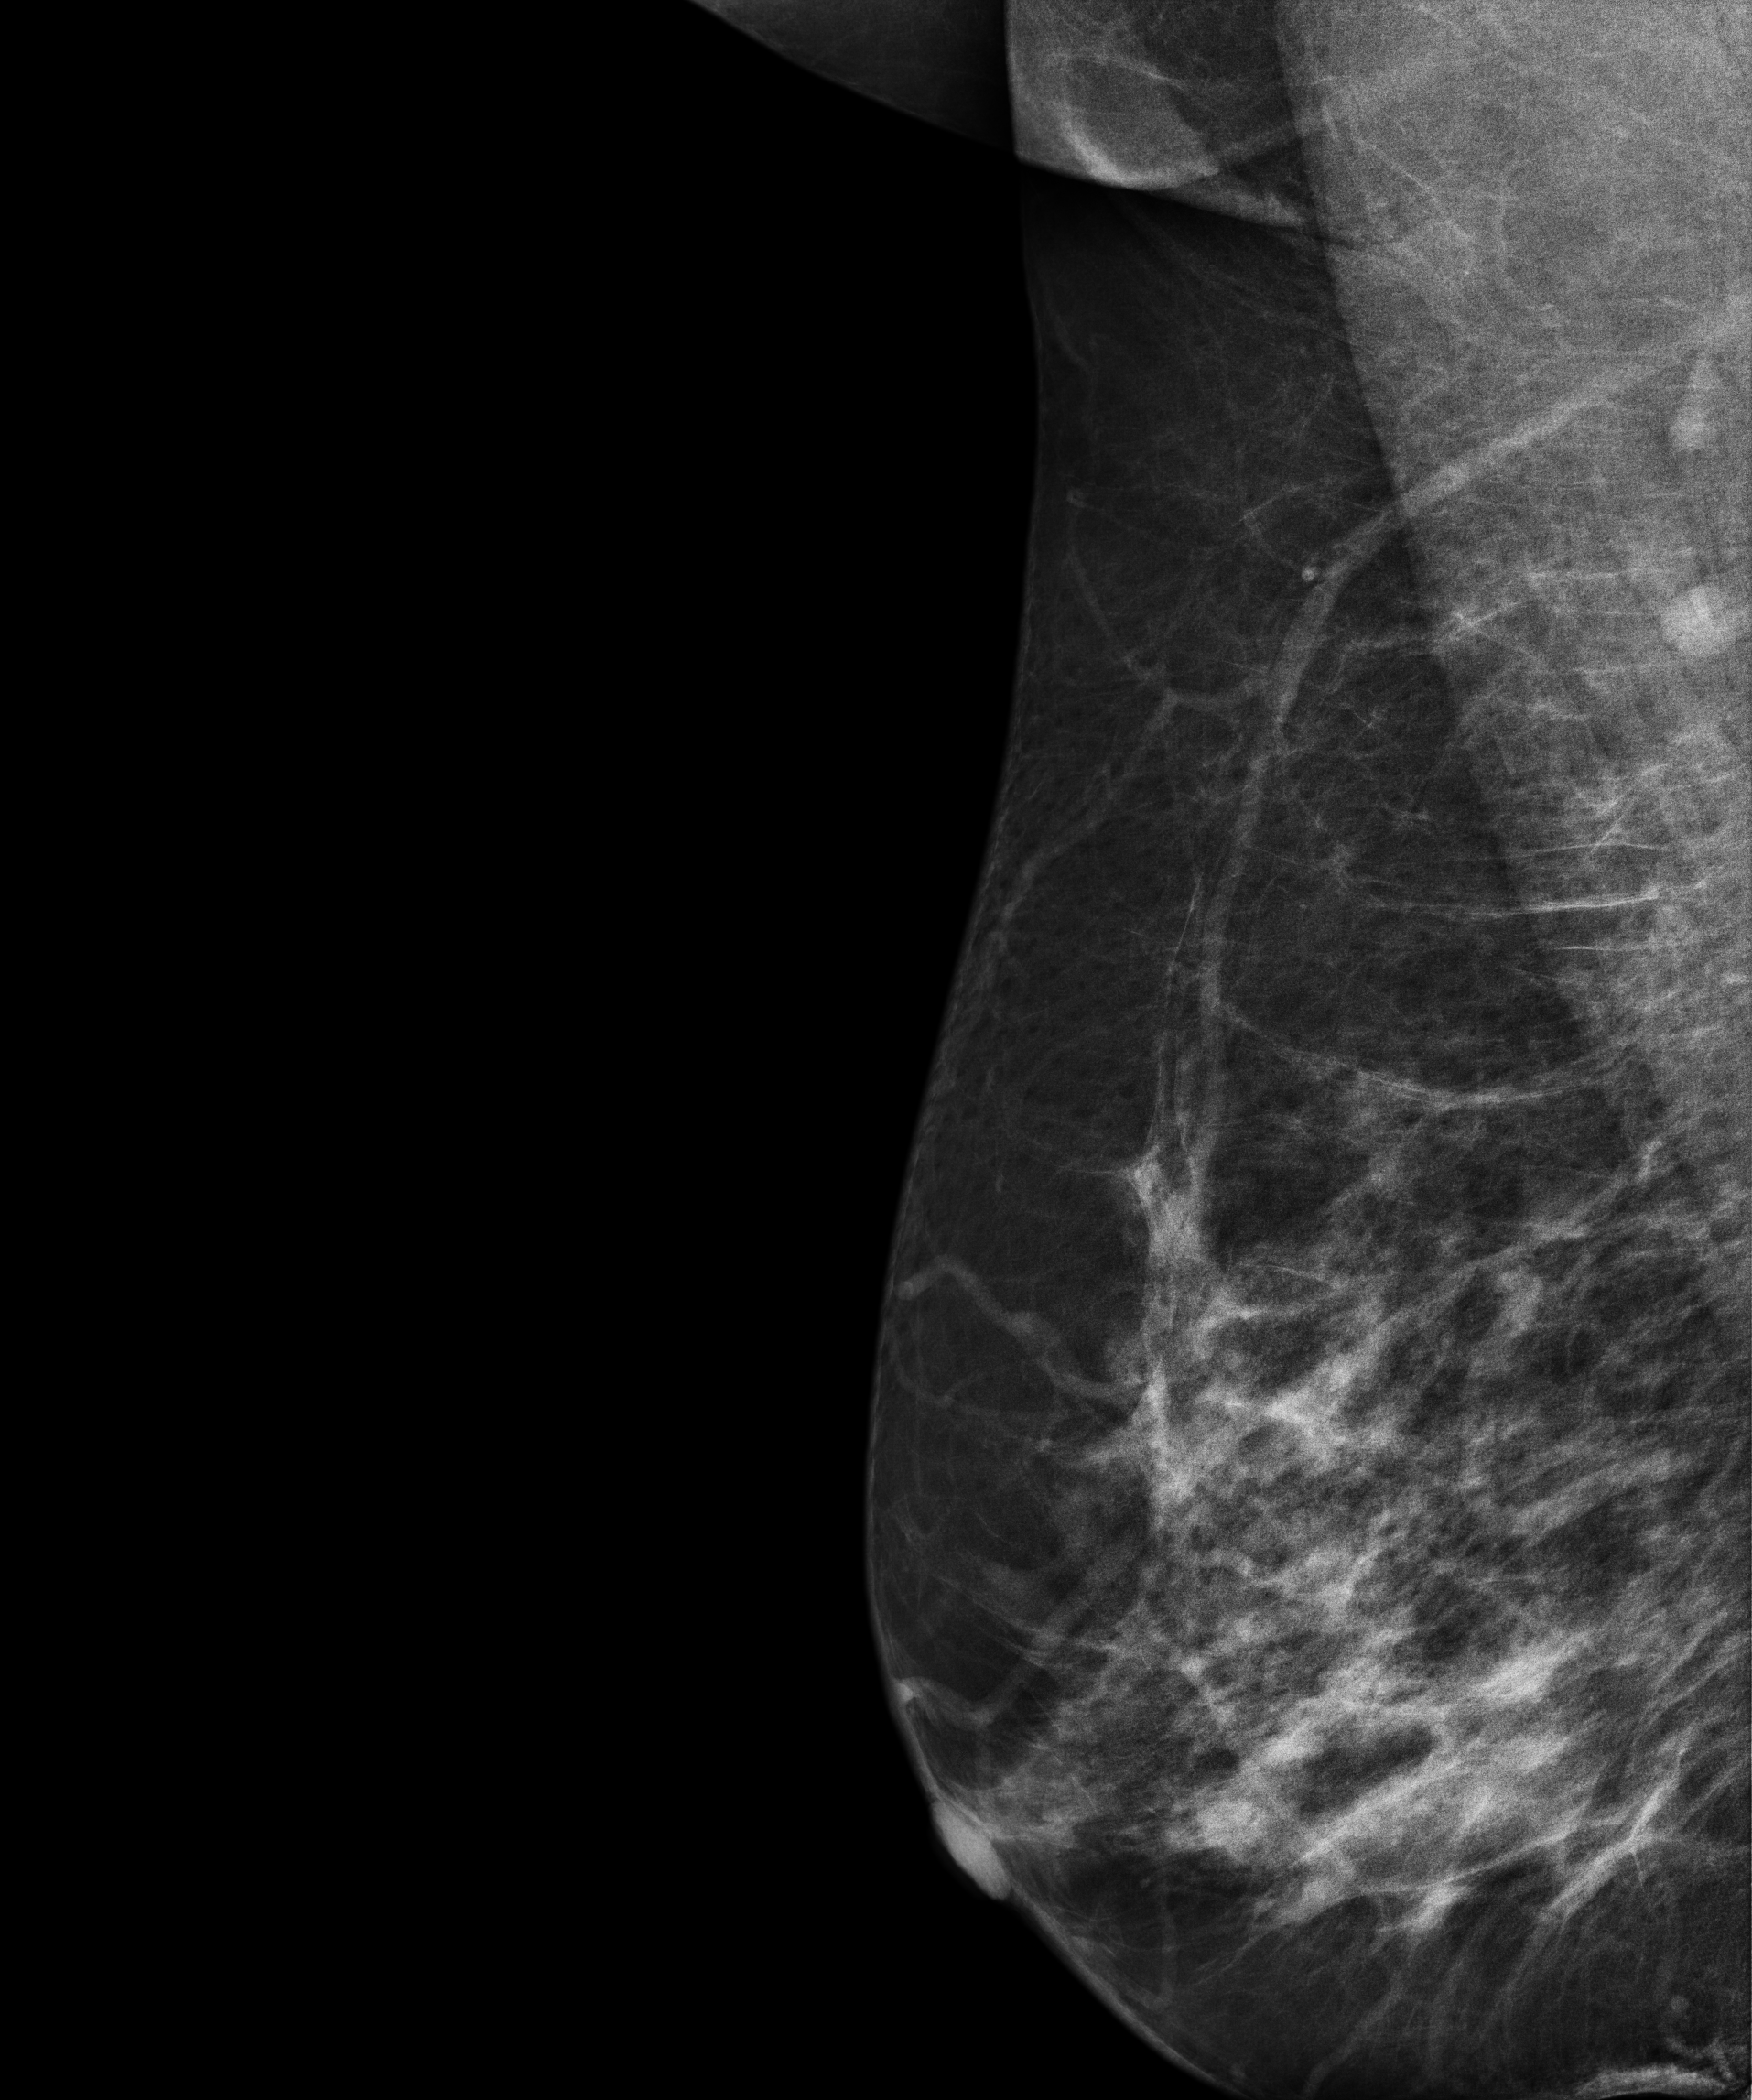
Medio-lateral oblique mammogram of the right breast. Patient age 65.
Contralateral breast — no documented abnormality on this side.